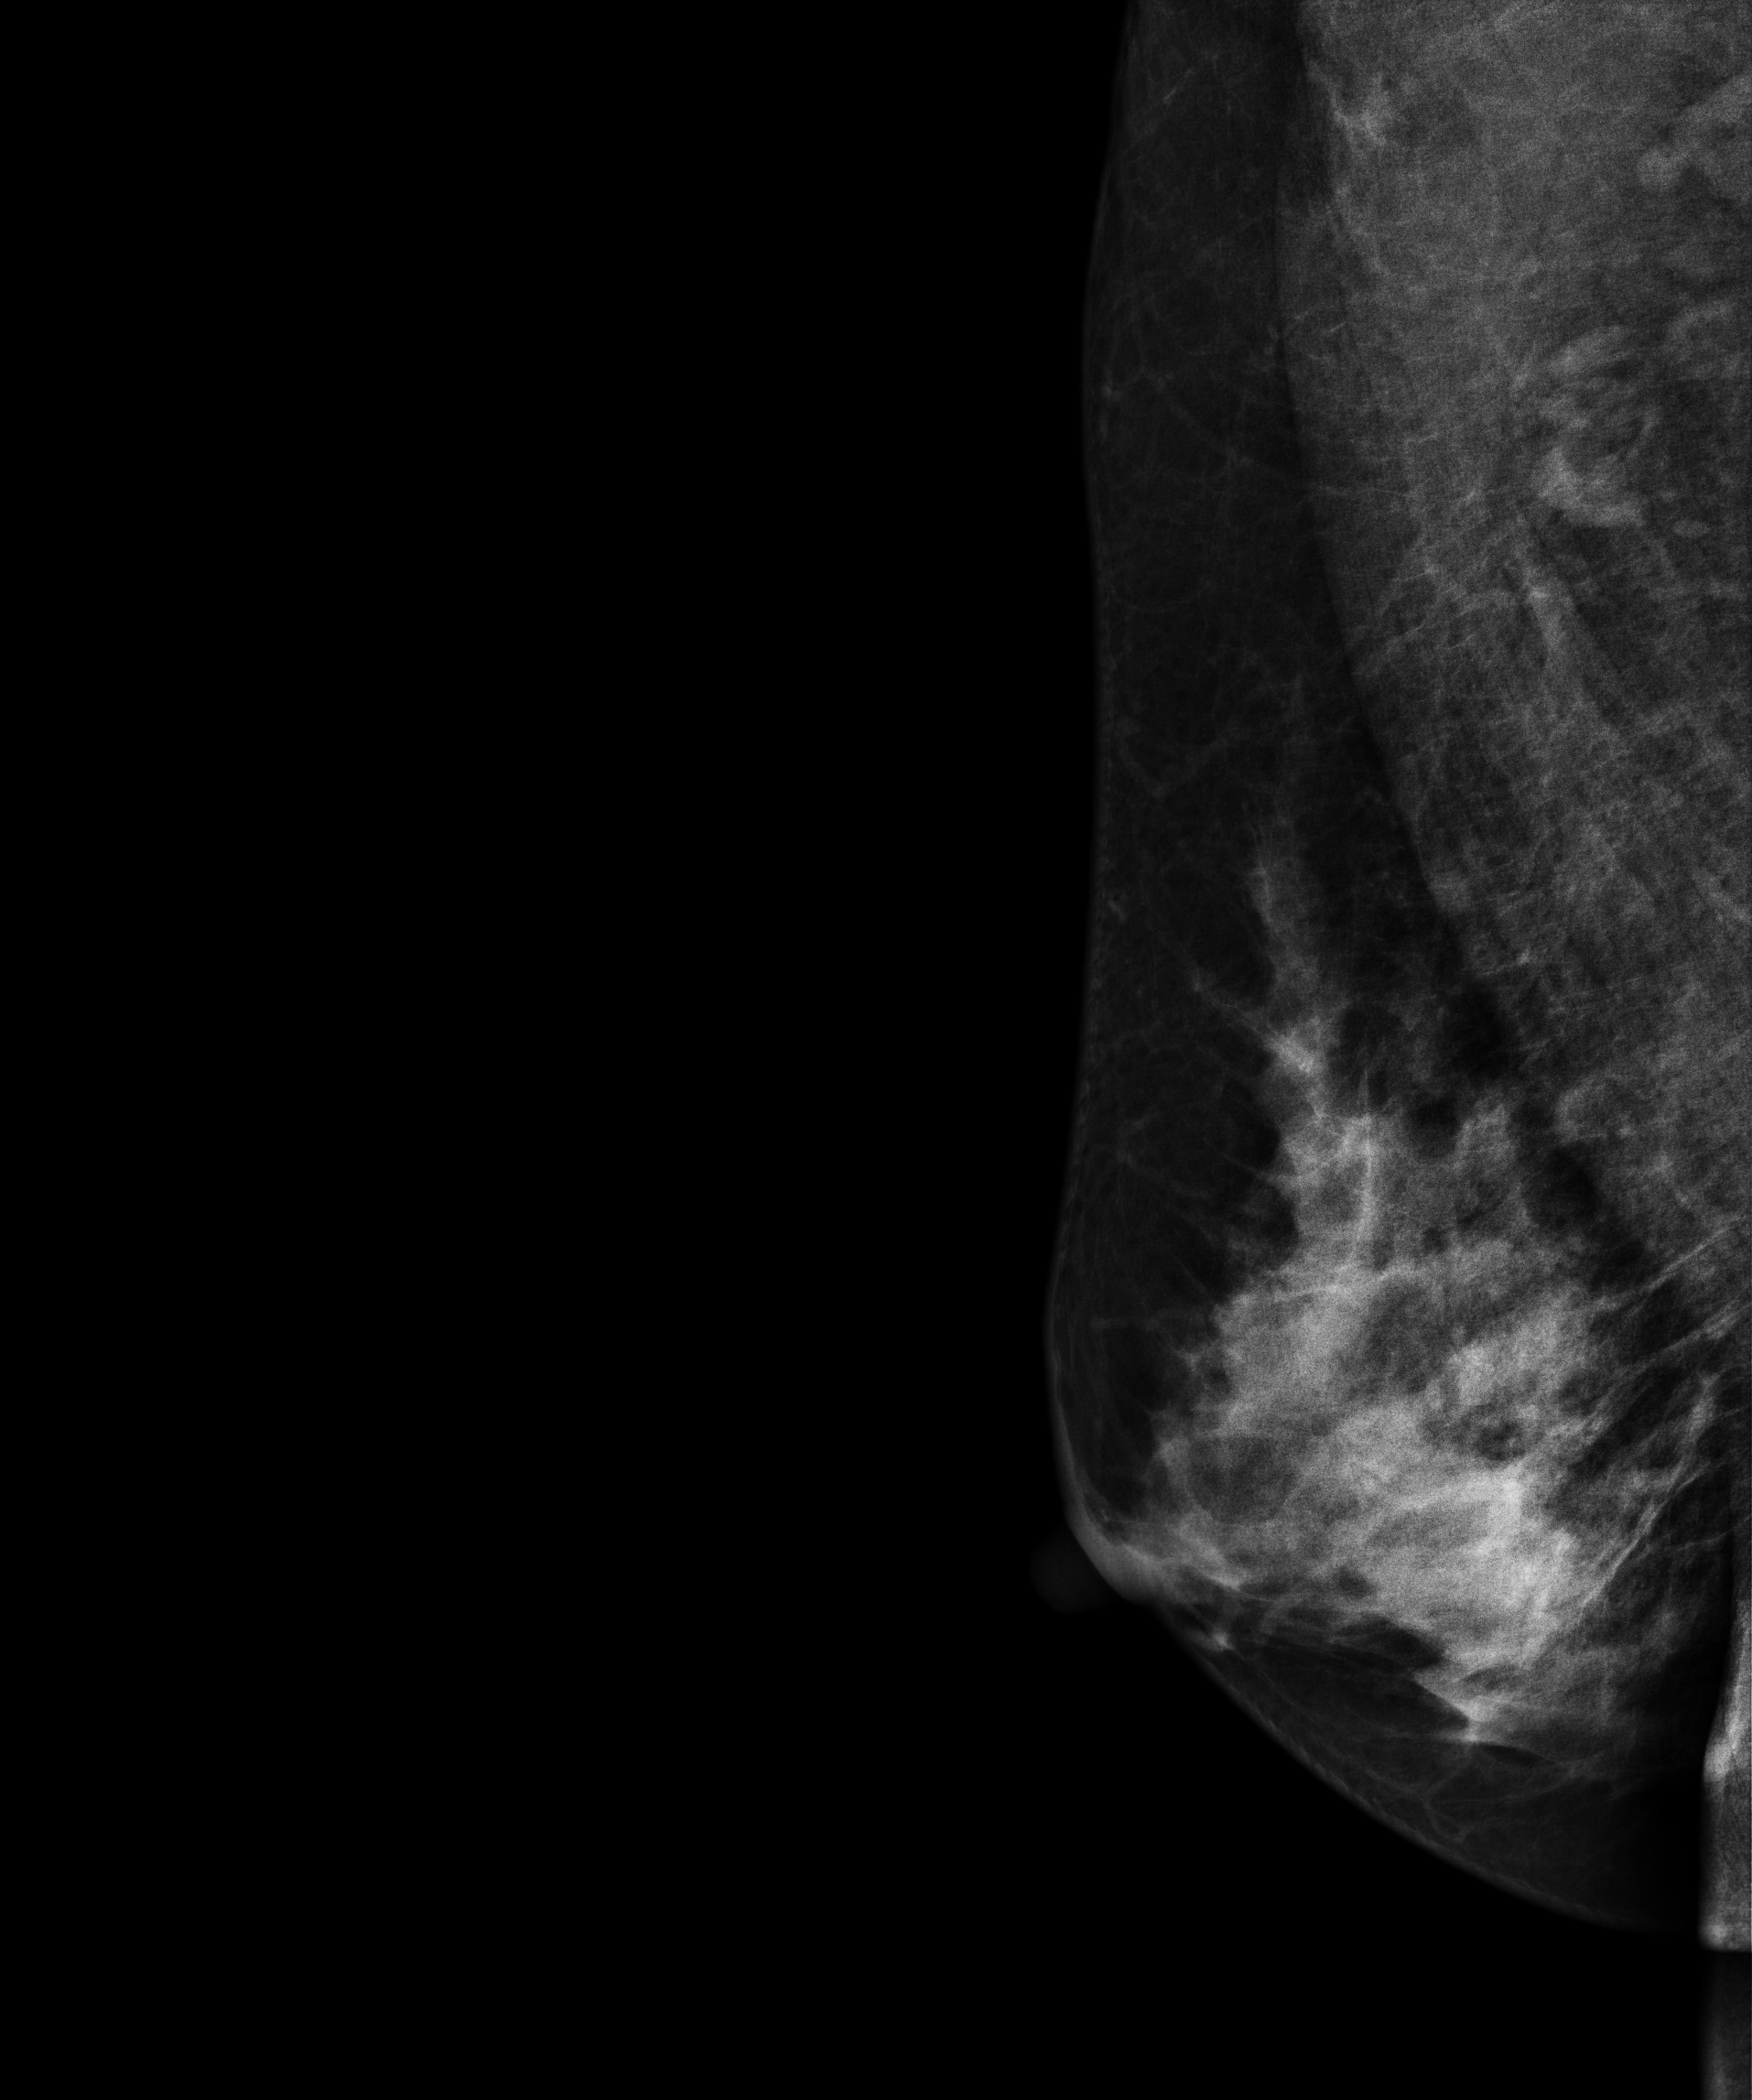
Digital mammography. Right breast, medio-lateral oblique projection. 52 y/o patient.
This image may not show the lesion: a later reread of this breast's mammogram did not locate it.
This breast has a mass and calcifications, pathology-confirmed benign.